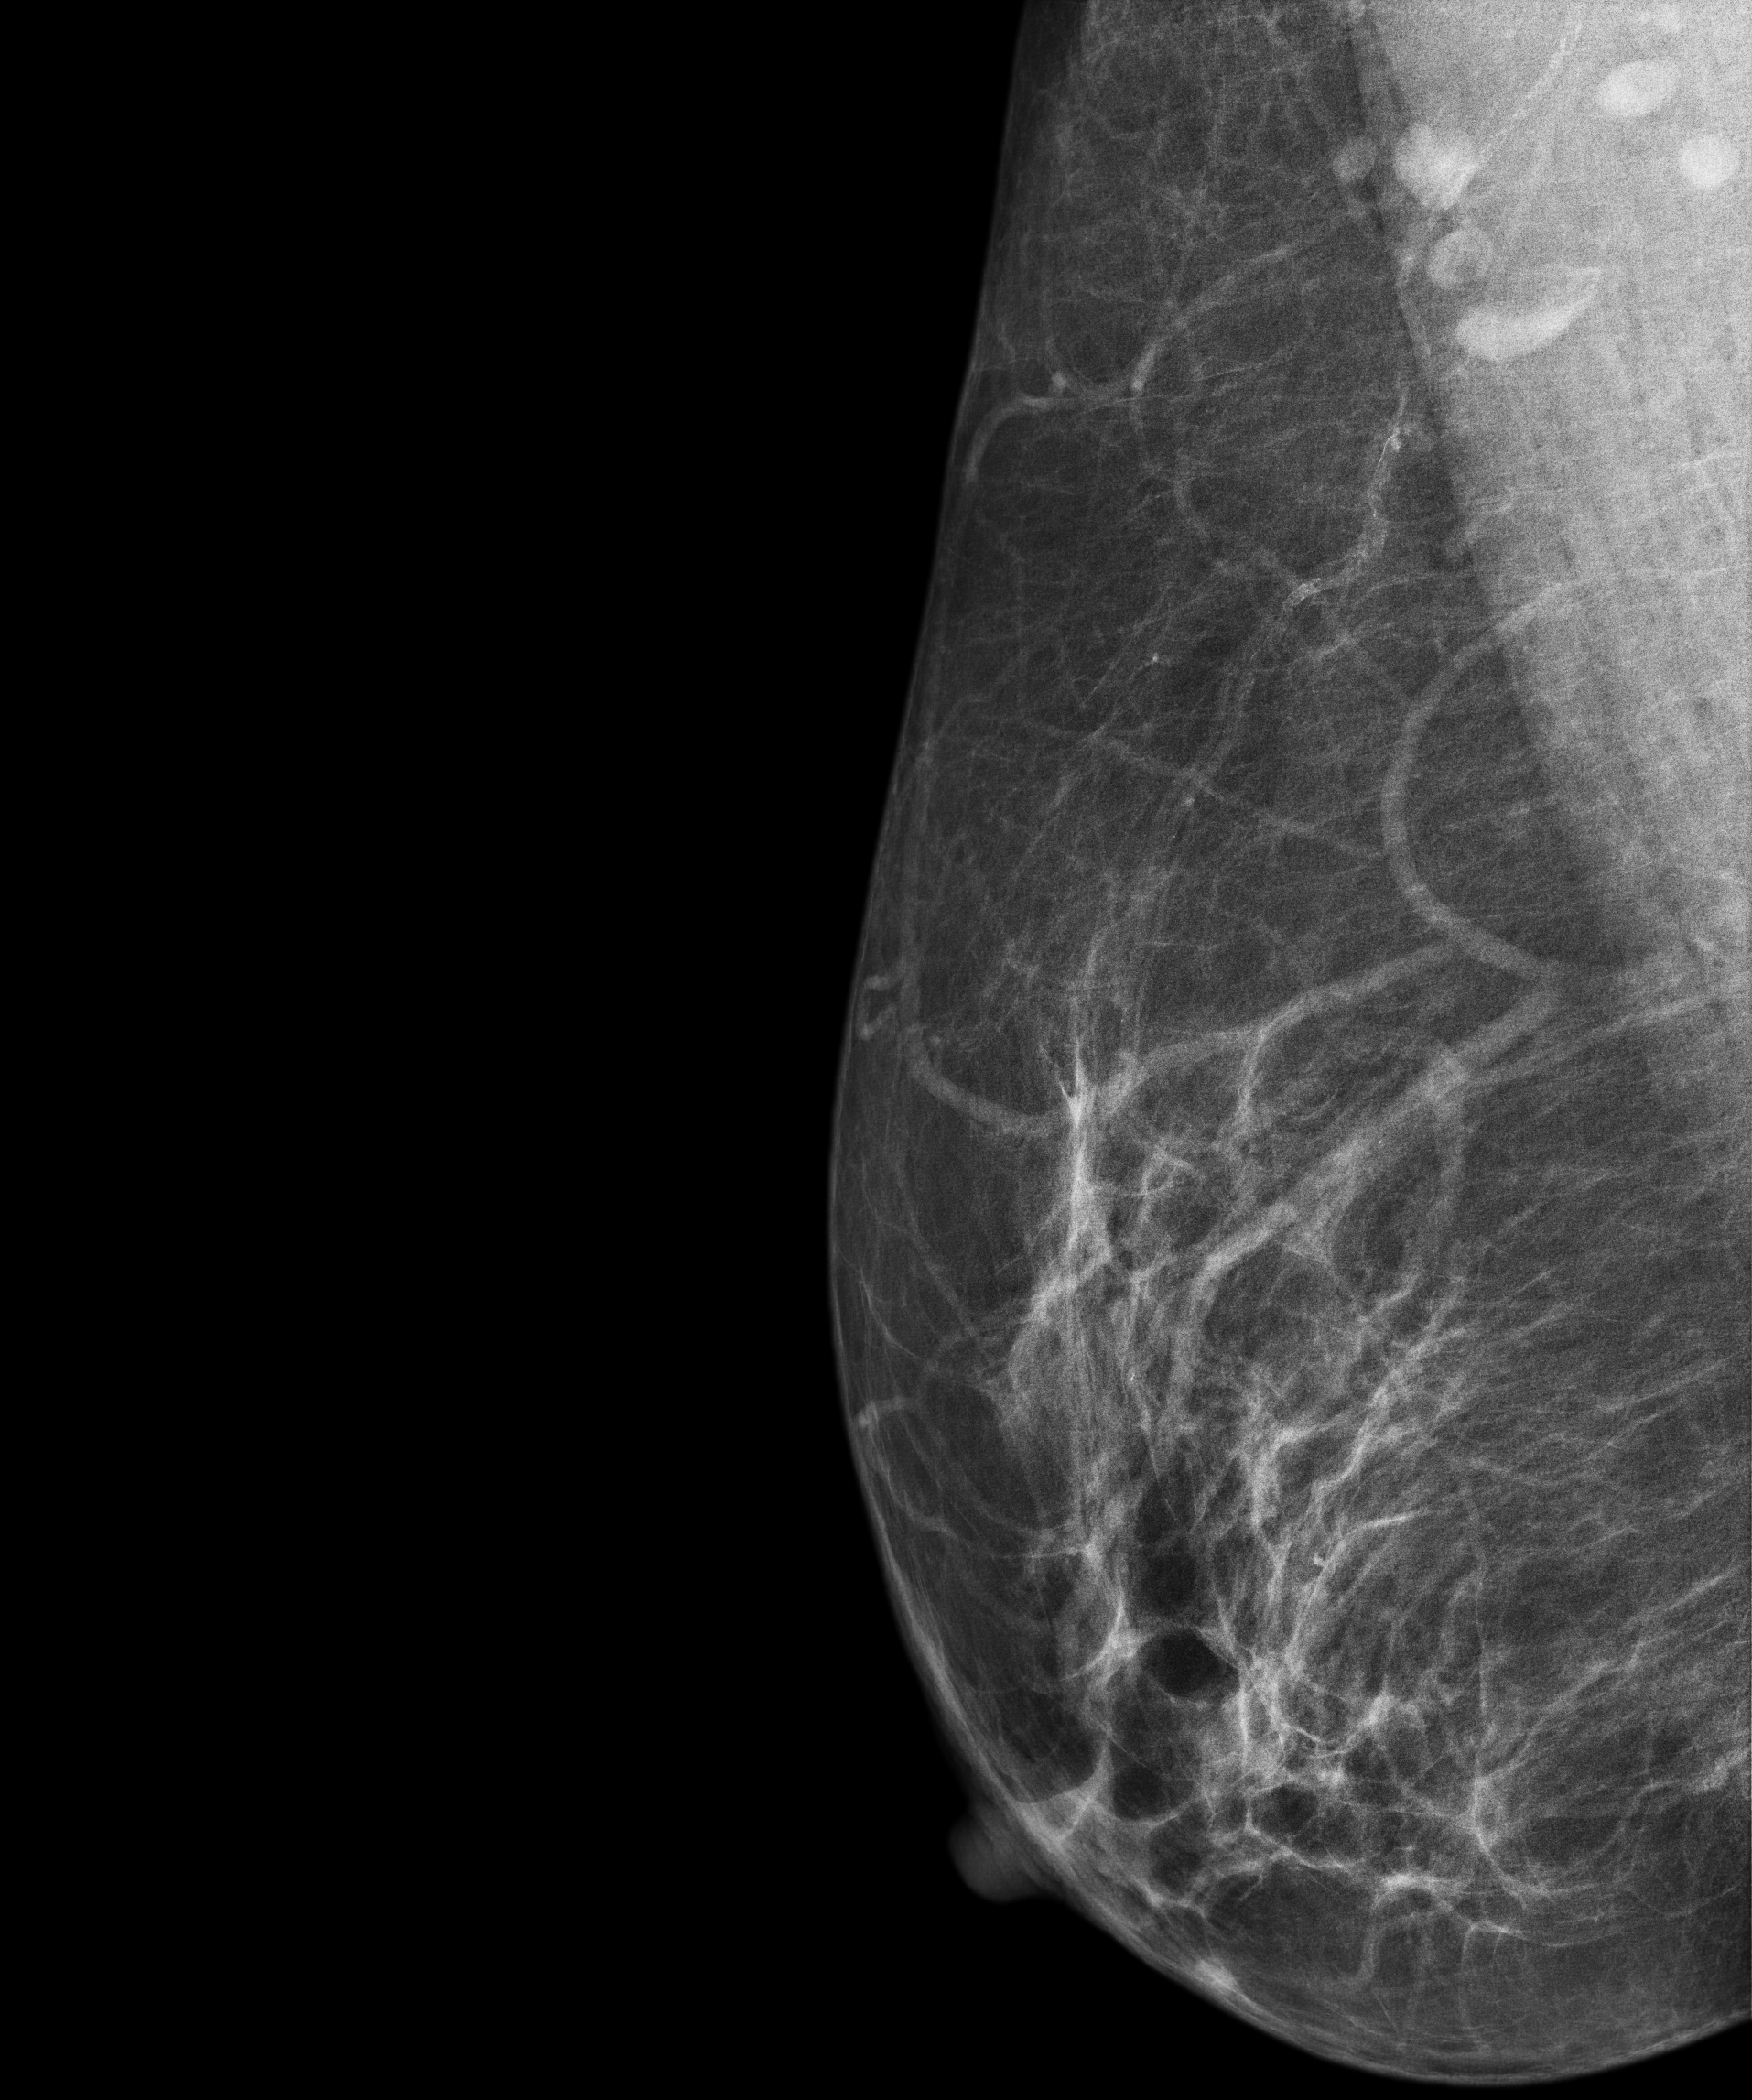
Medio-lateral oblique mammogram of the right breast. Patient age 48.
Contralateral breast — no documented abnormality on this side.